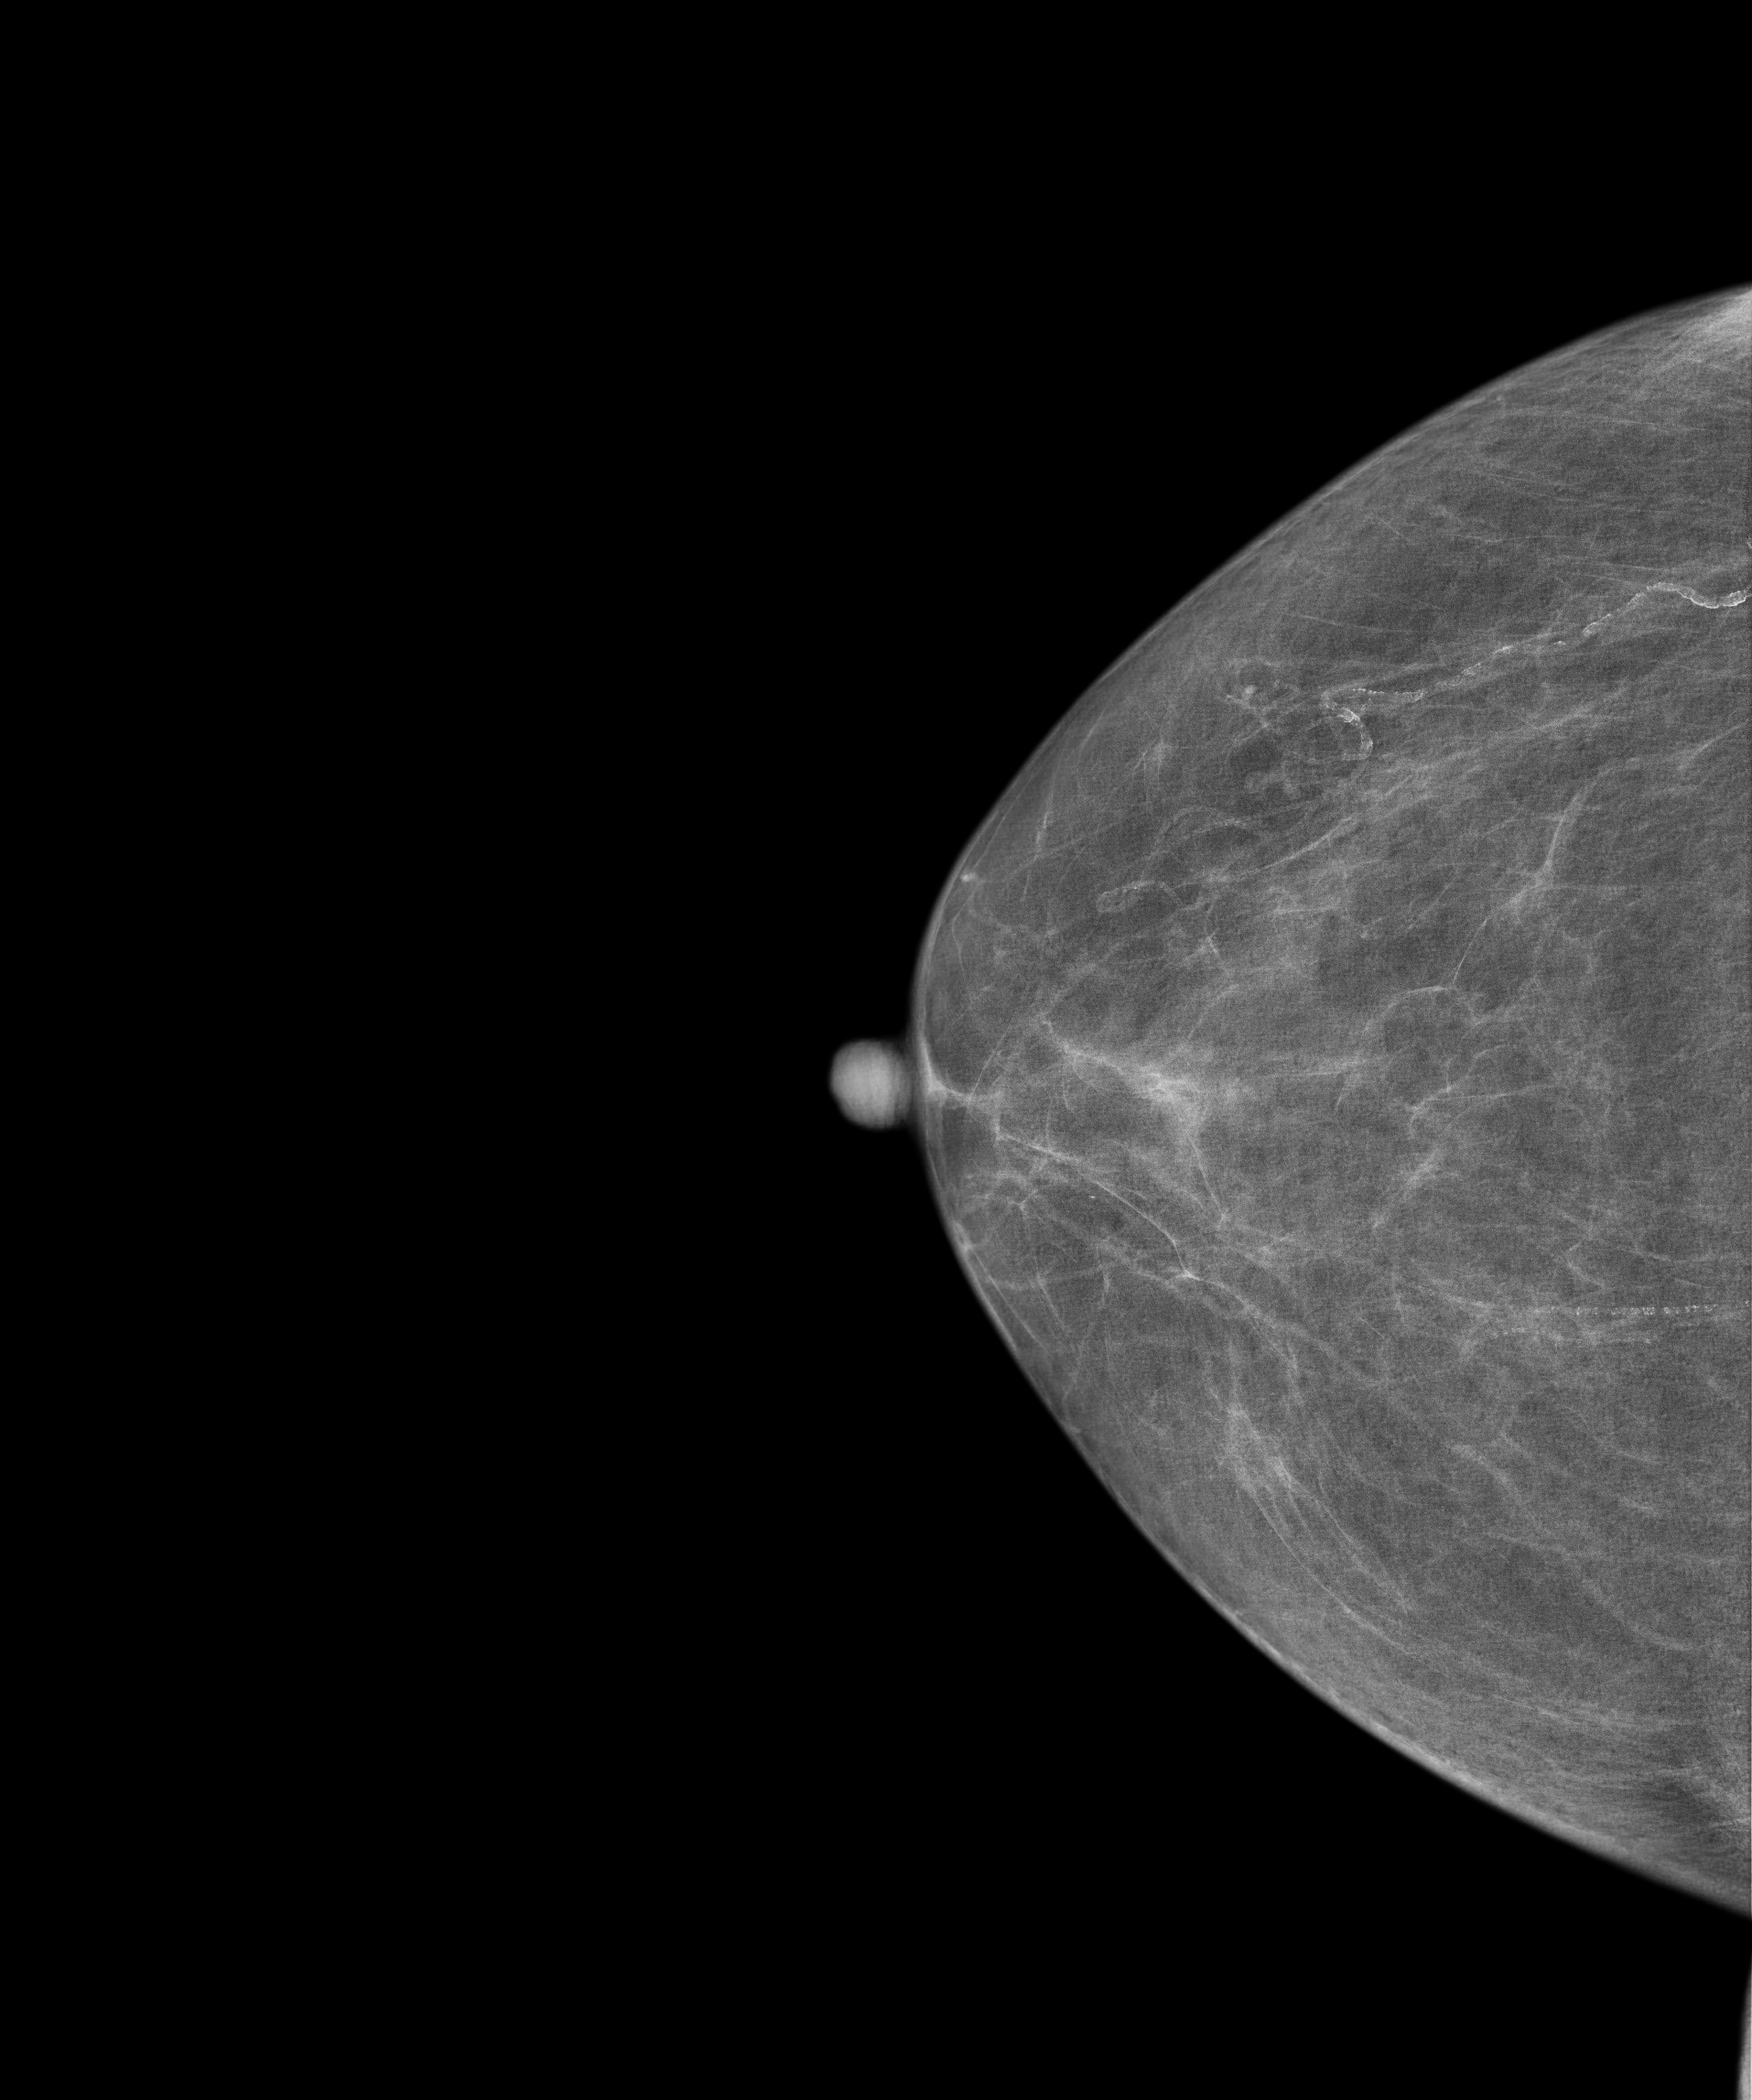
Cranio-caudal mammogram of the right breast. 74 y/o patient.
Contralateral breast — no documented abnormality on this side.